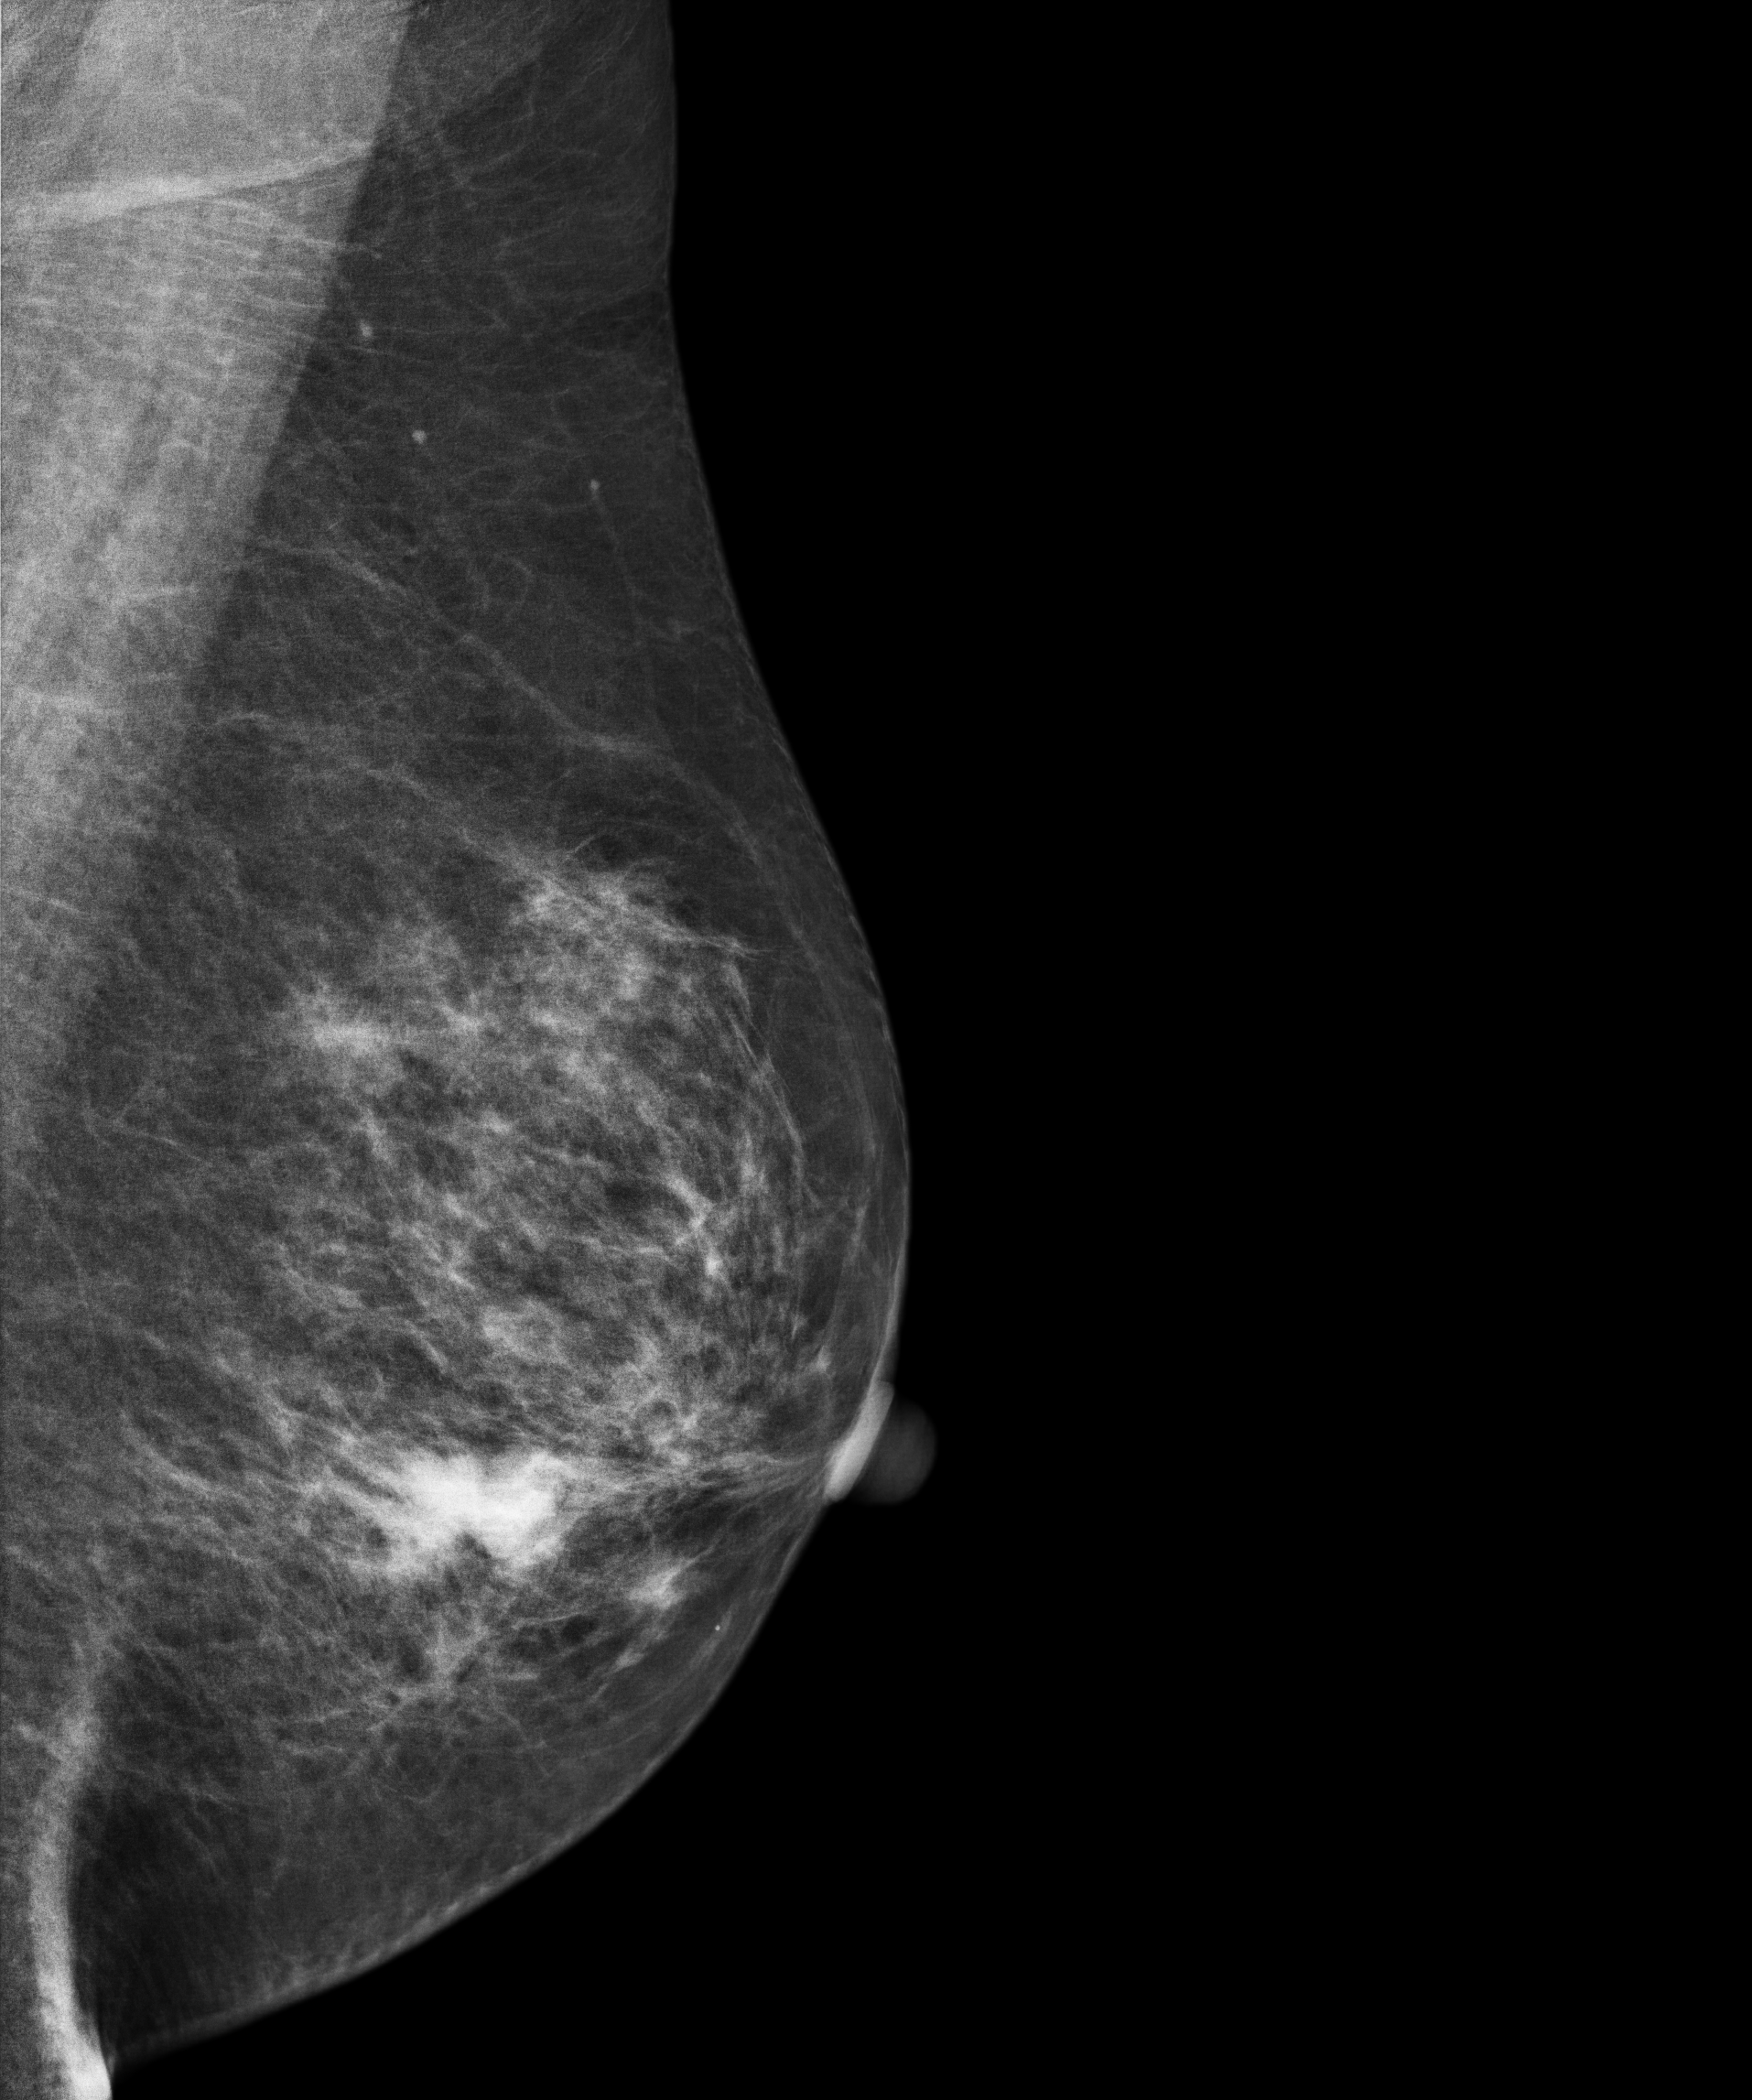
Mammogram — left medio-lateral oblique. Patient age 51.
This breast has a mass, histologically confirmed malignant. Molecular subtype: luminal A.